Mammogram, right breast, medio-lateral oblique view. Patient age 47.
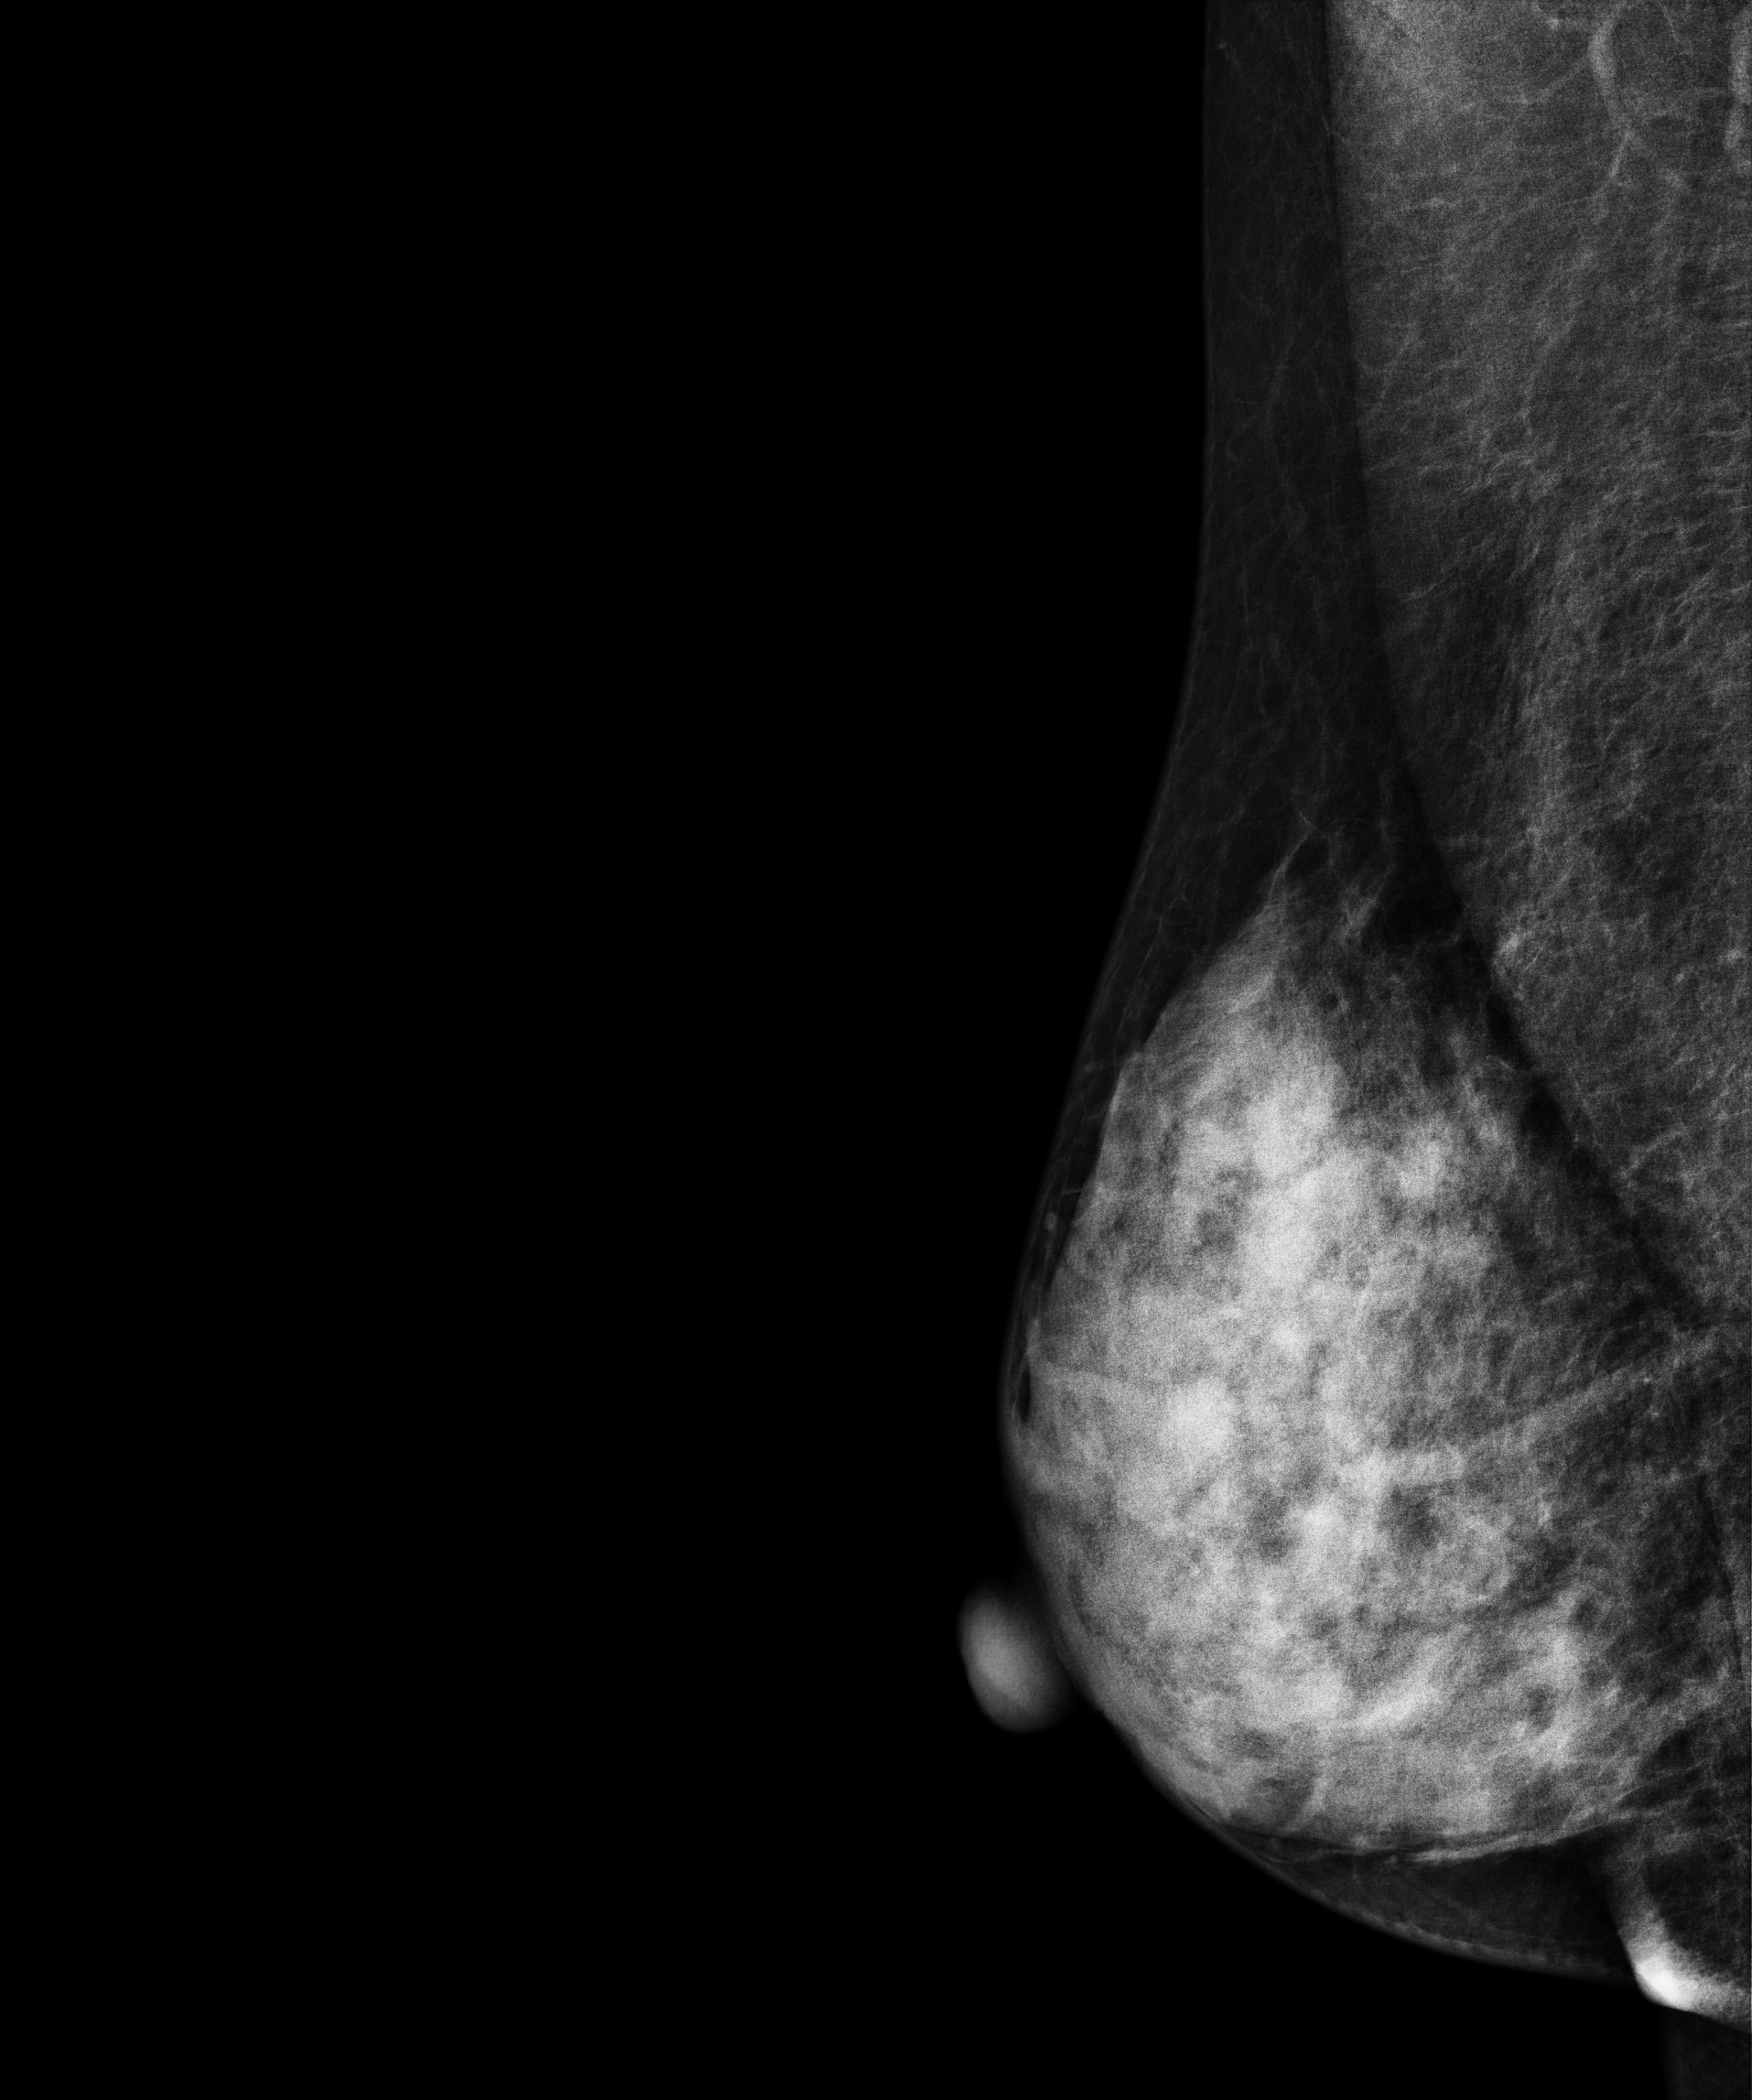
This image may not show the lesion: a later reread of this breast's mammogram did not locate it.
This breast has a mass, biopsy-proven benign.